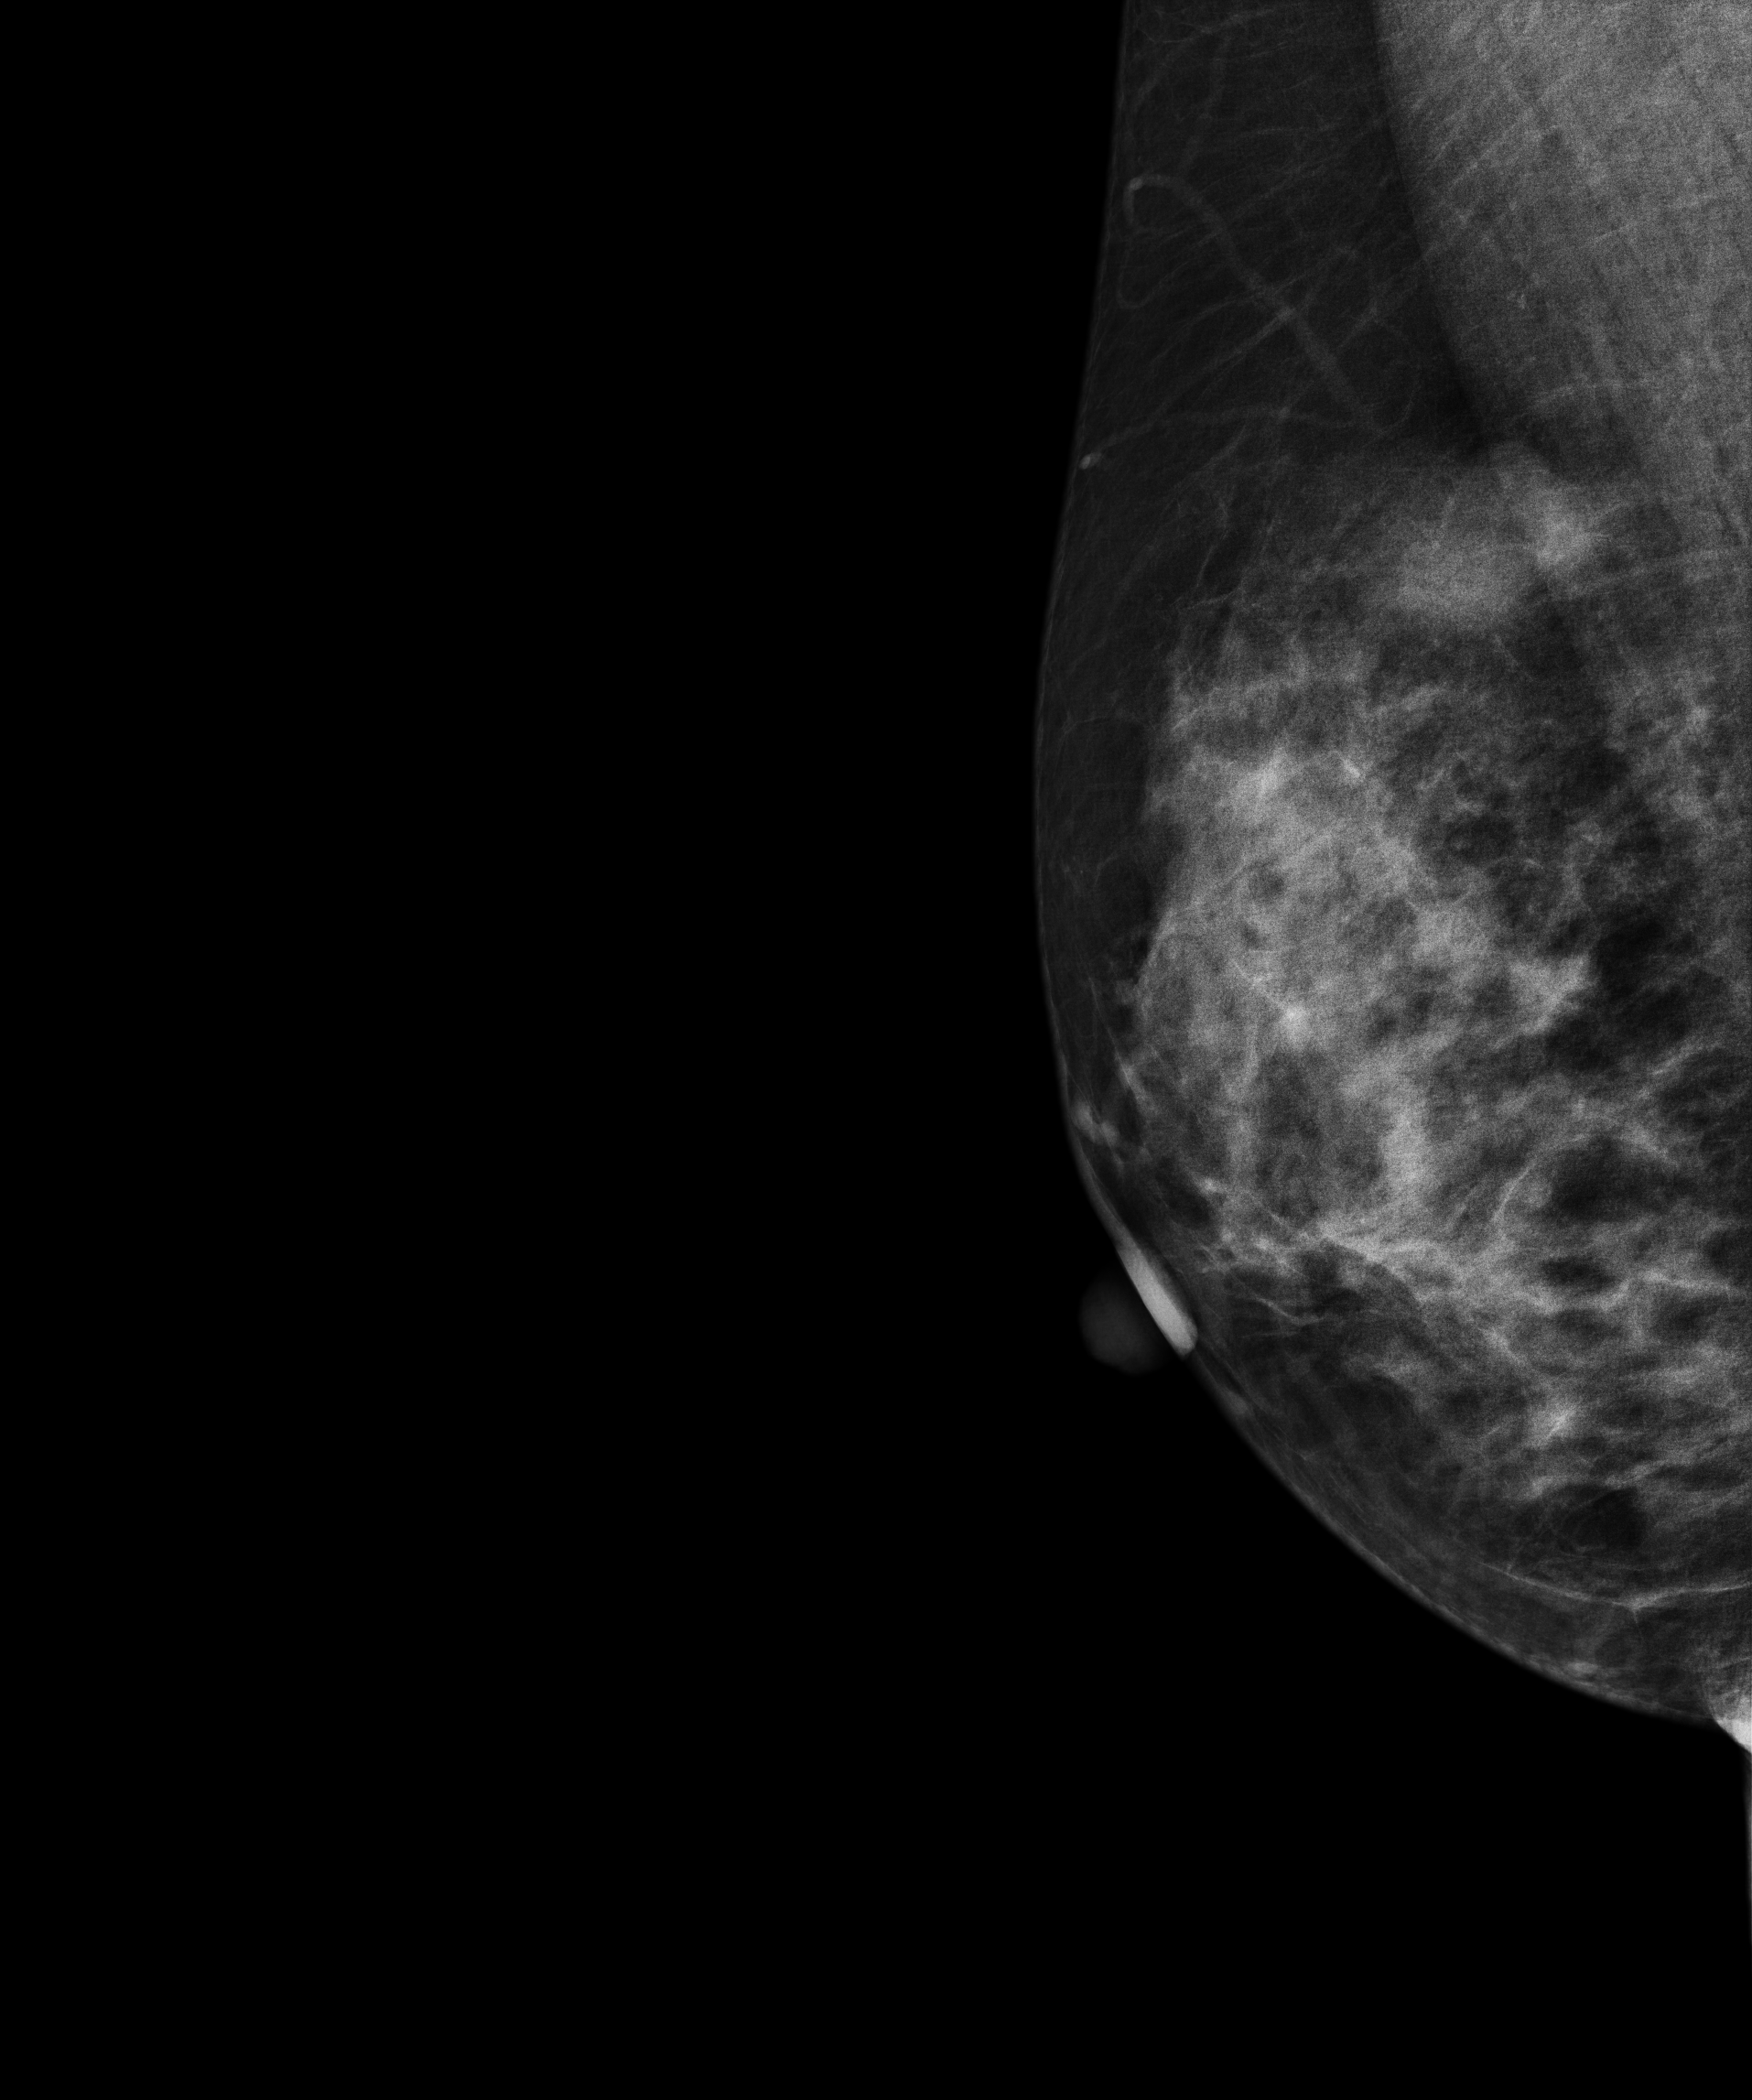
Mammogram, right breast, medio-lateral oblique view. 45-year-old patient.
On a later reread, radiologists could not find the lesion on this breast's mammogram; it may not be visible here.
This breast has a mass, pathology-confirmed benign.